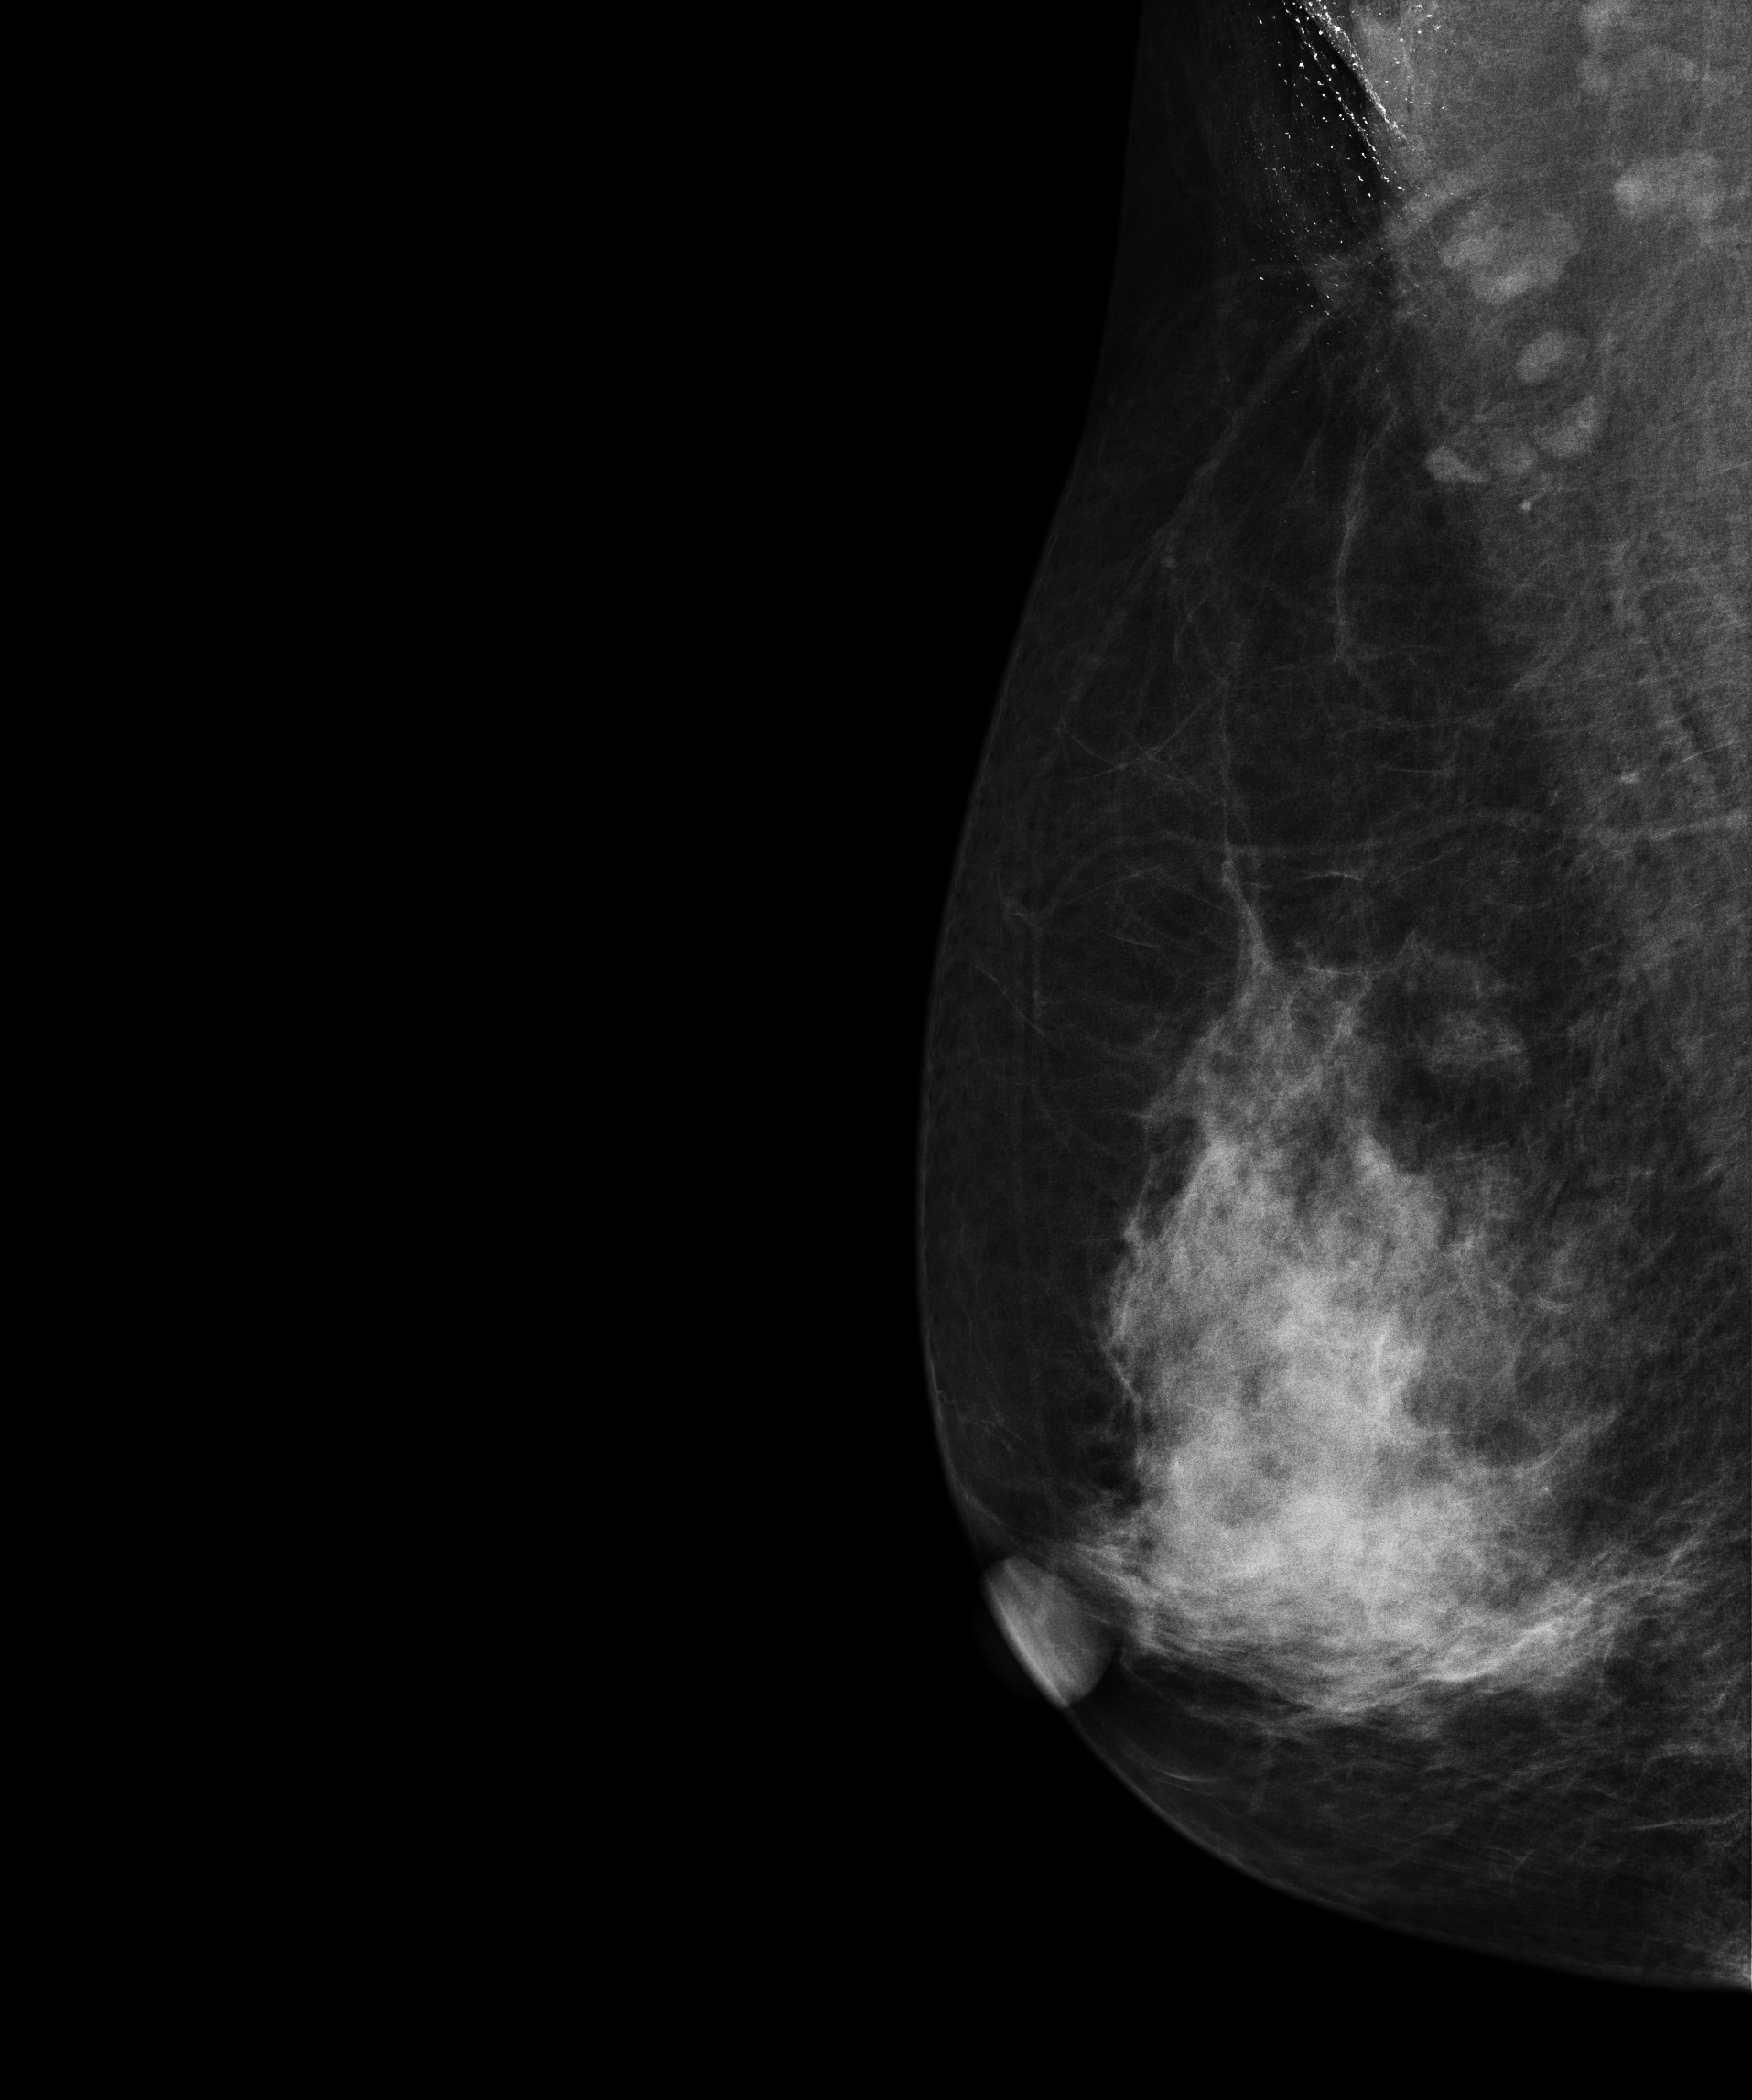
Mammogram — right MLO. Patient age 43.
This breast has calcifications, biopsy-confirmed malignant.